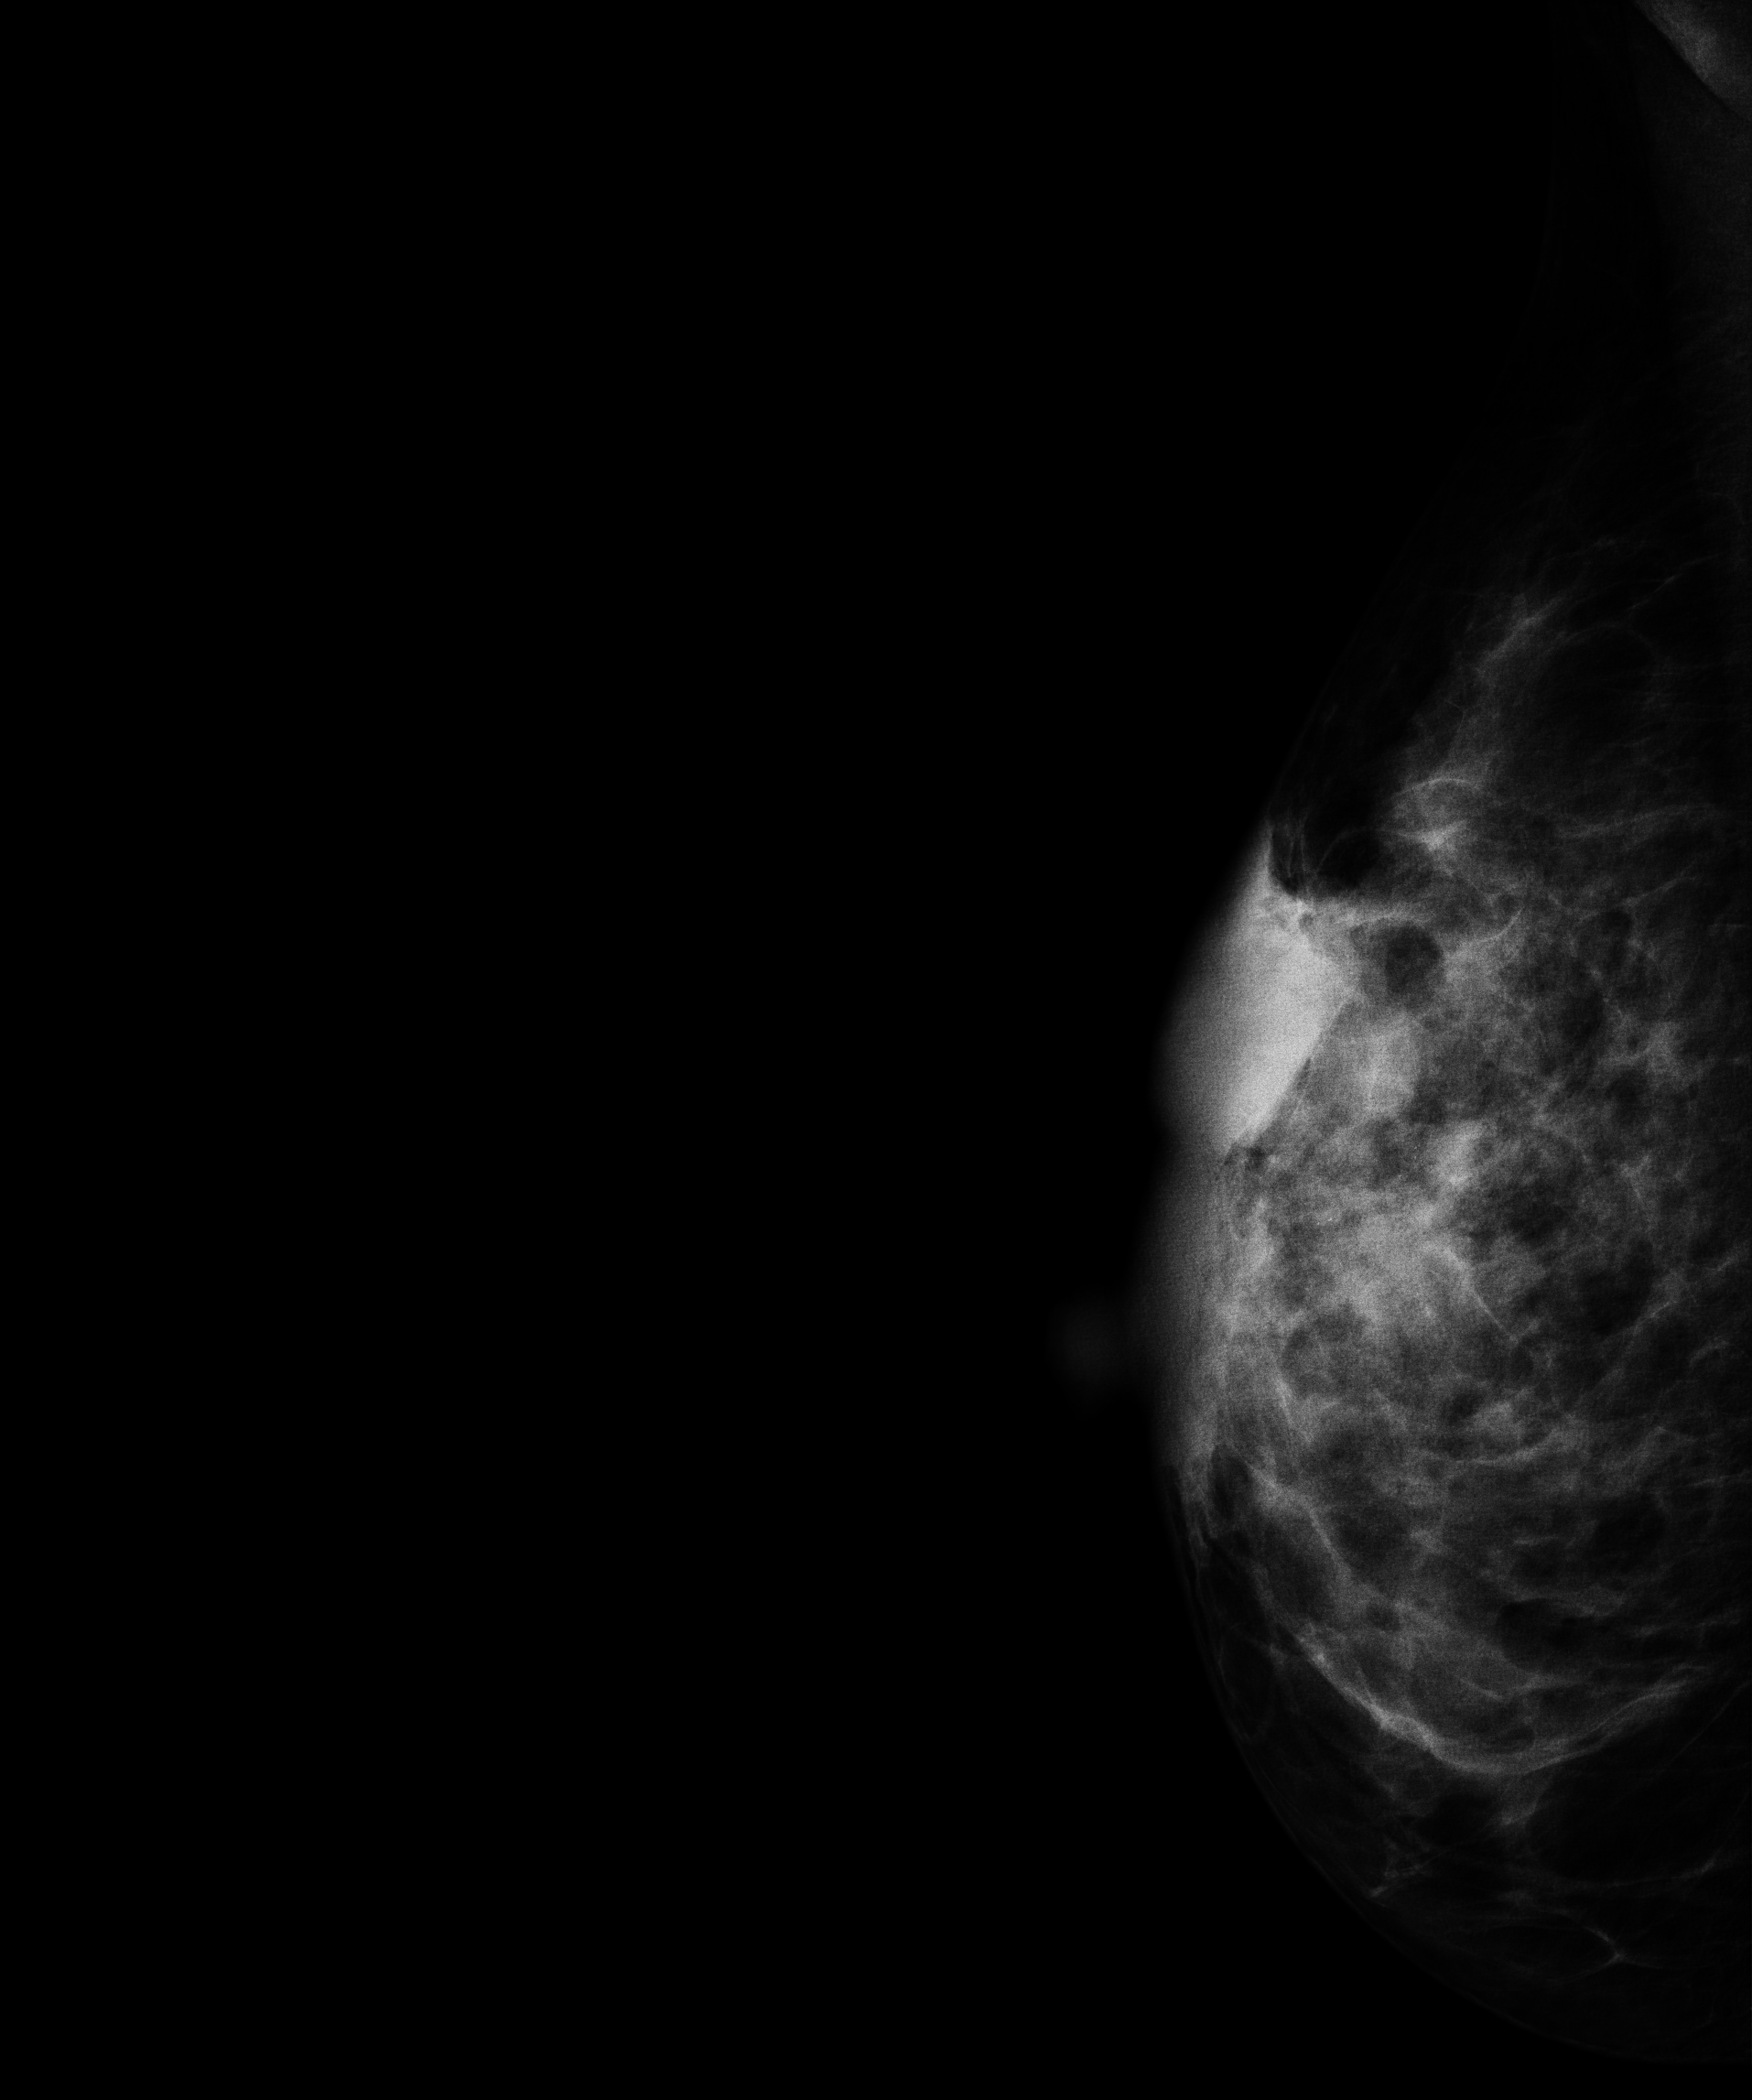
Medio-lateral oblique mammogram of the right breast. Patient age 49.
This breast has a mass, histologically confirmed malignant. Molecular subtype: triple-negative.